Mammogram — left CC. 37-year-old patient.
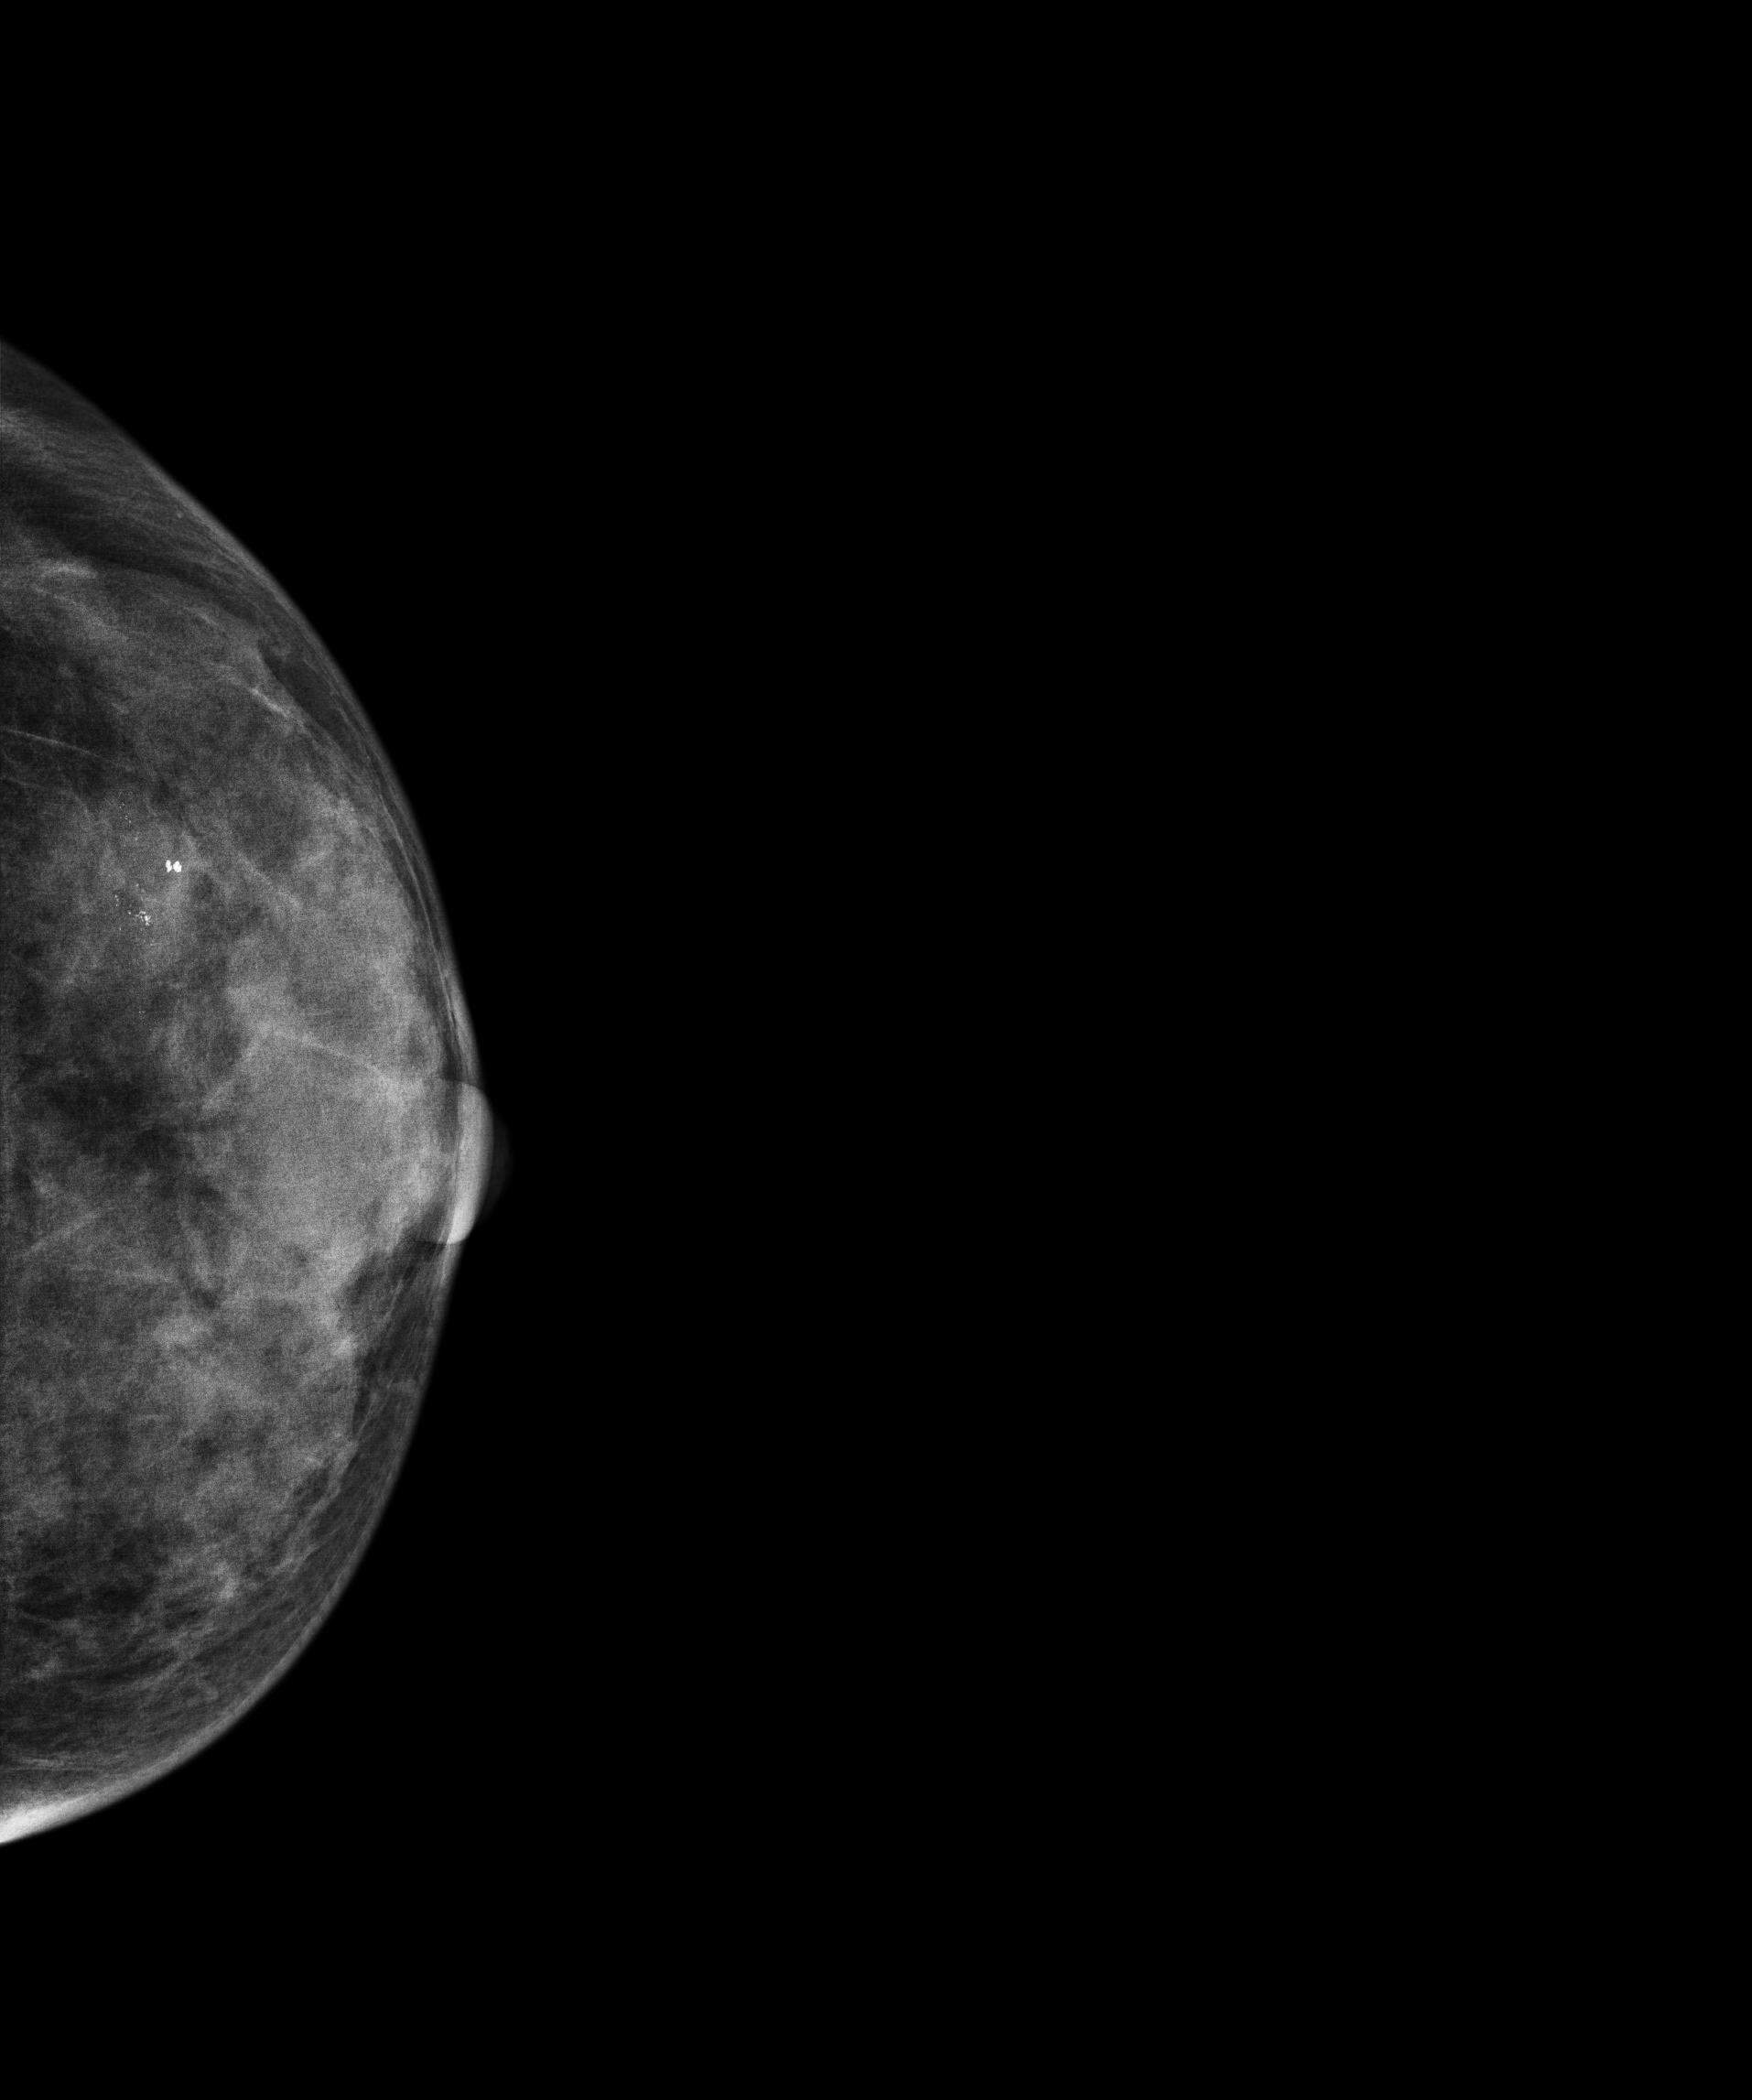
This breast has a mass and calcifications, biopsy-confirmed malignant. Molecular subtype: luminal B.